Left-breast mammogram, medio-lateral oblique. 42 y/o patient.
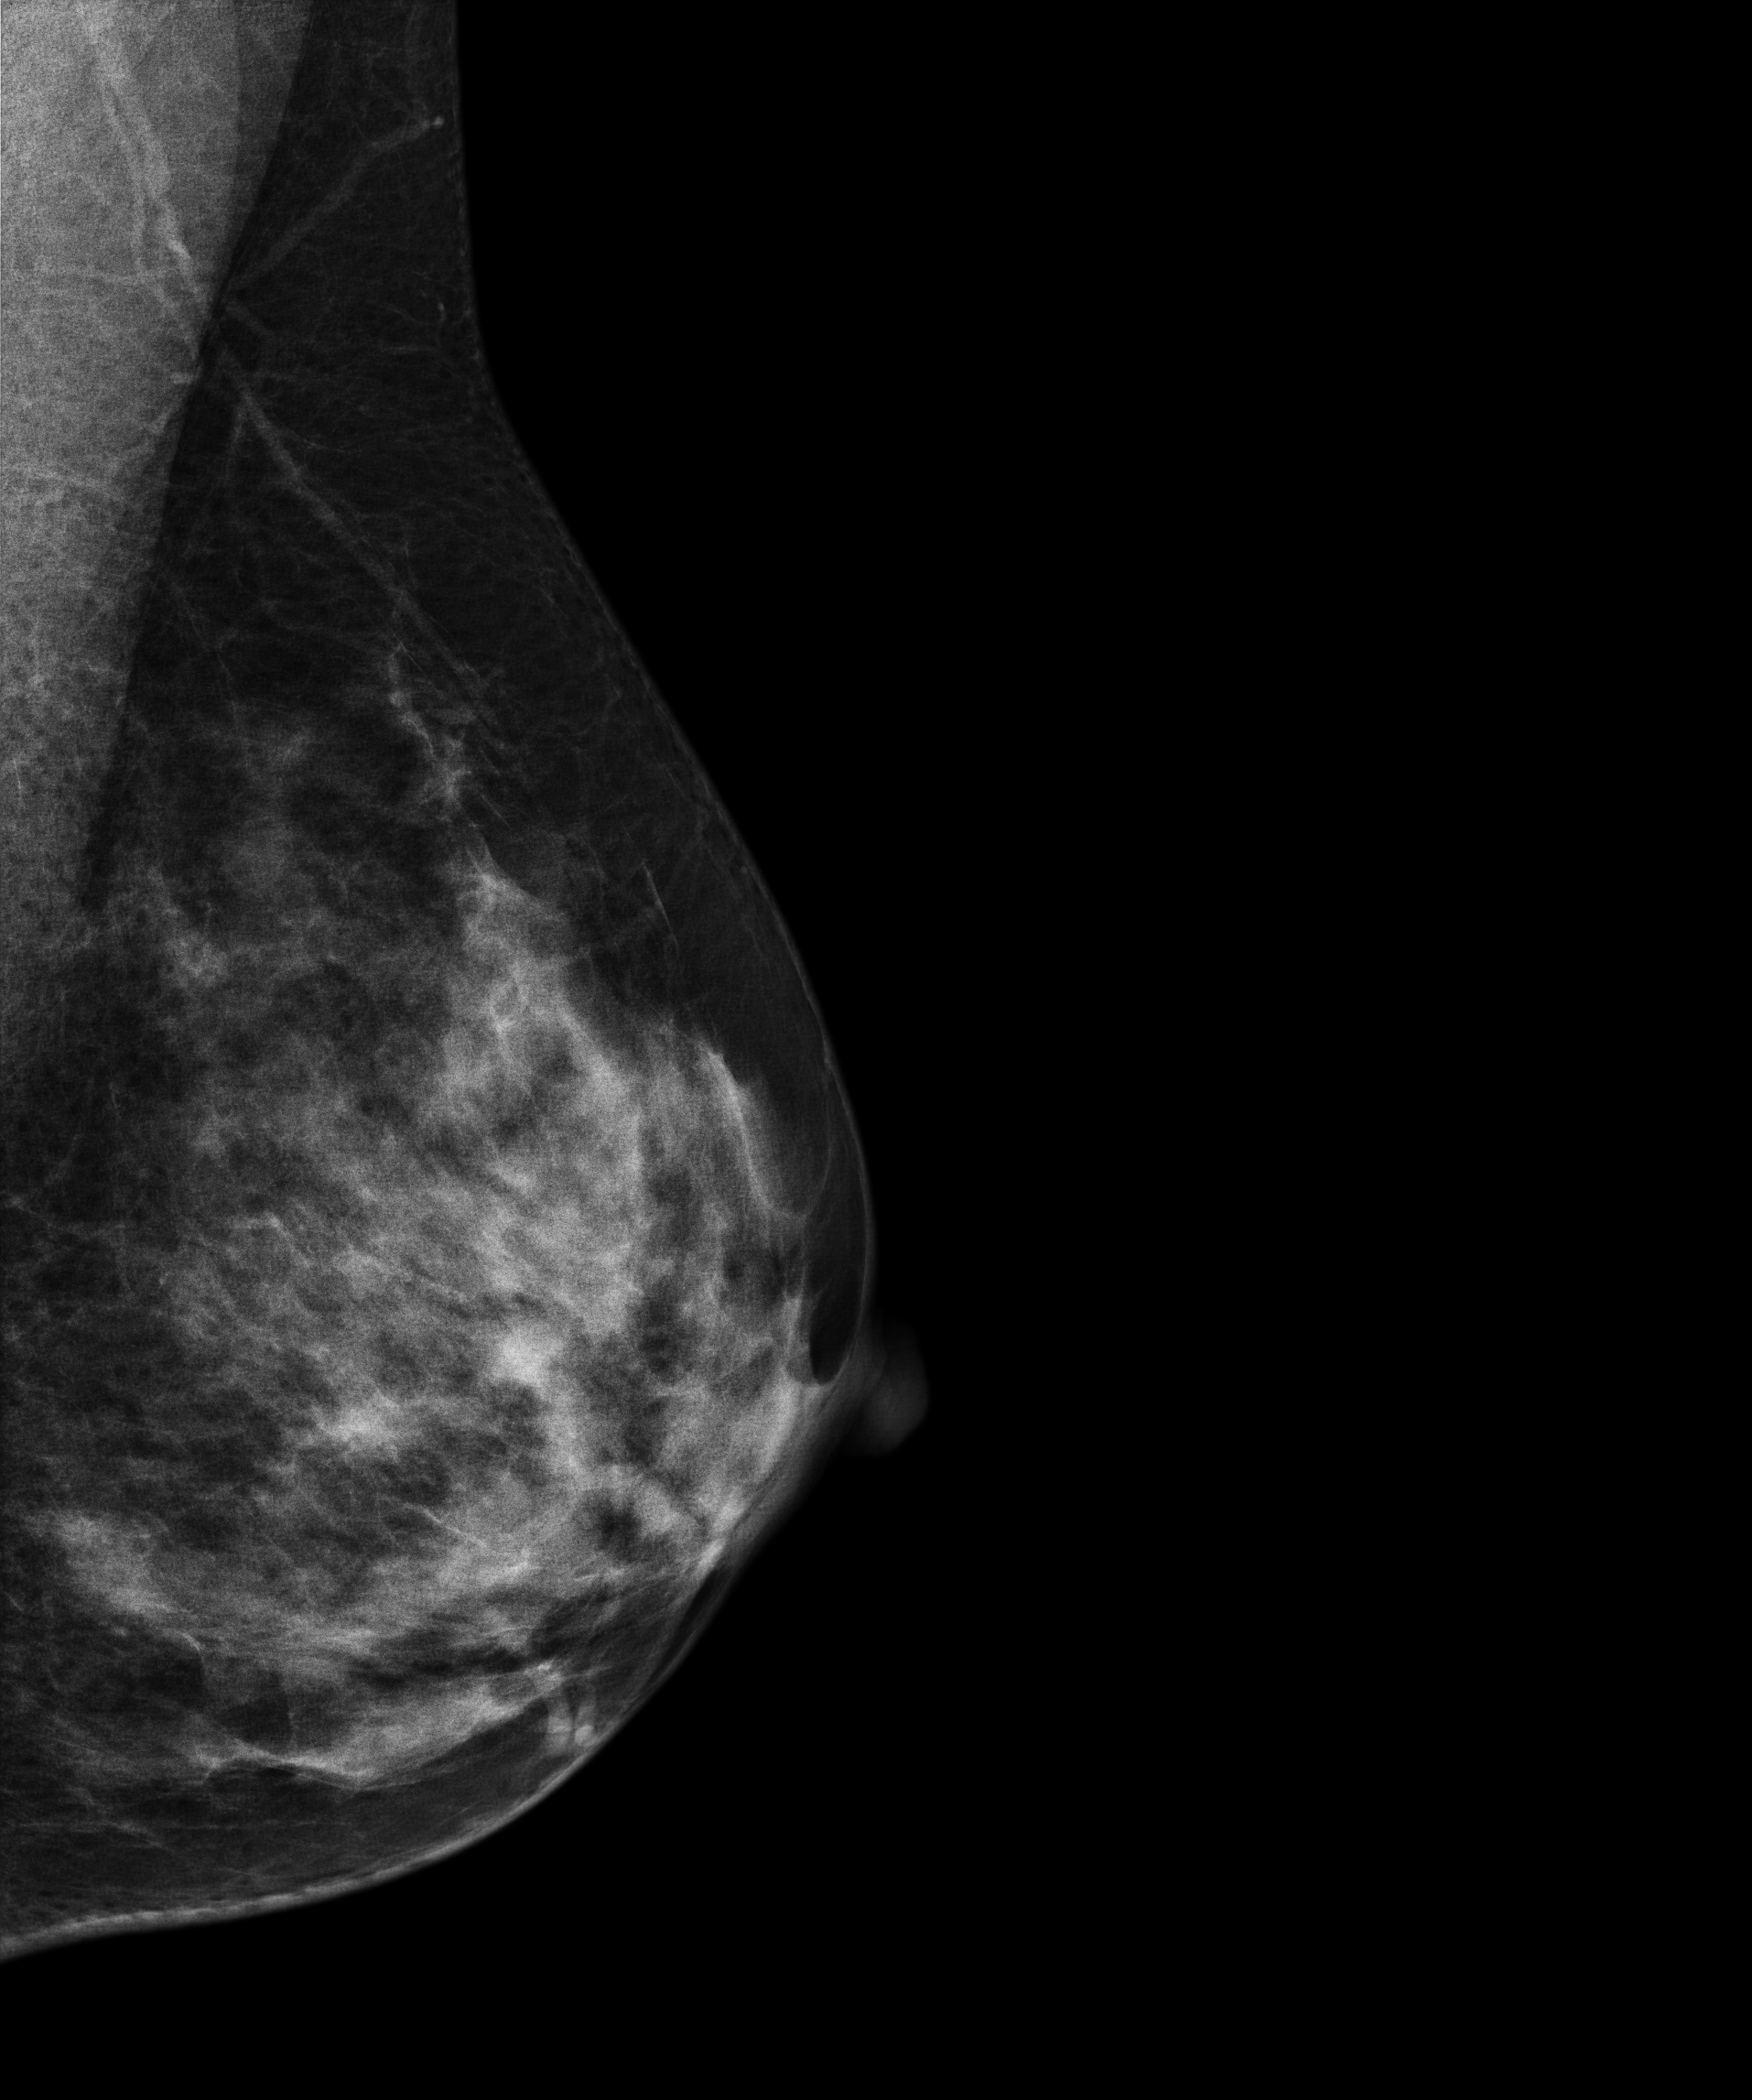
Contralateral breast — no documented abnormality on this side.